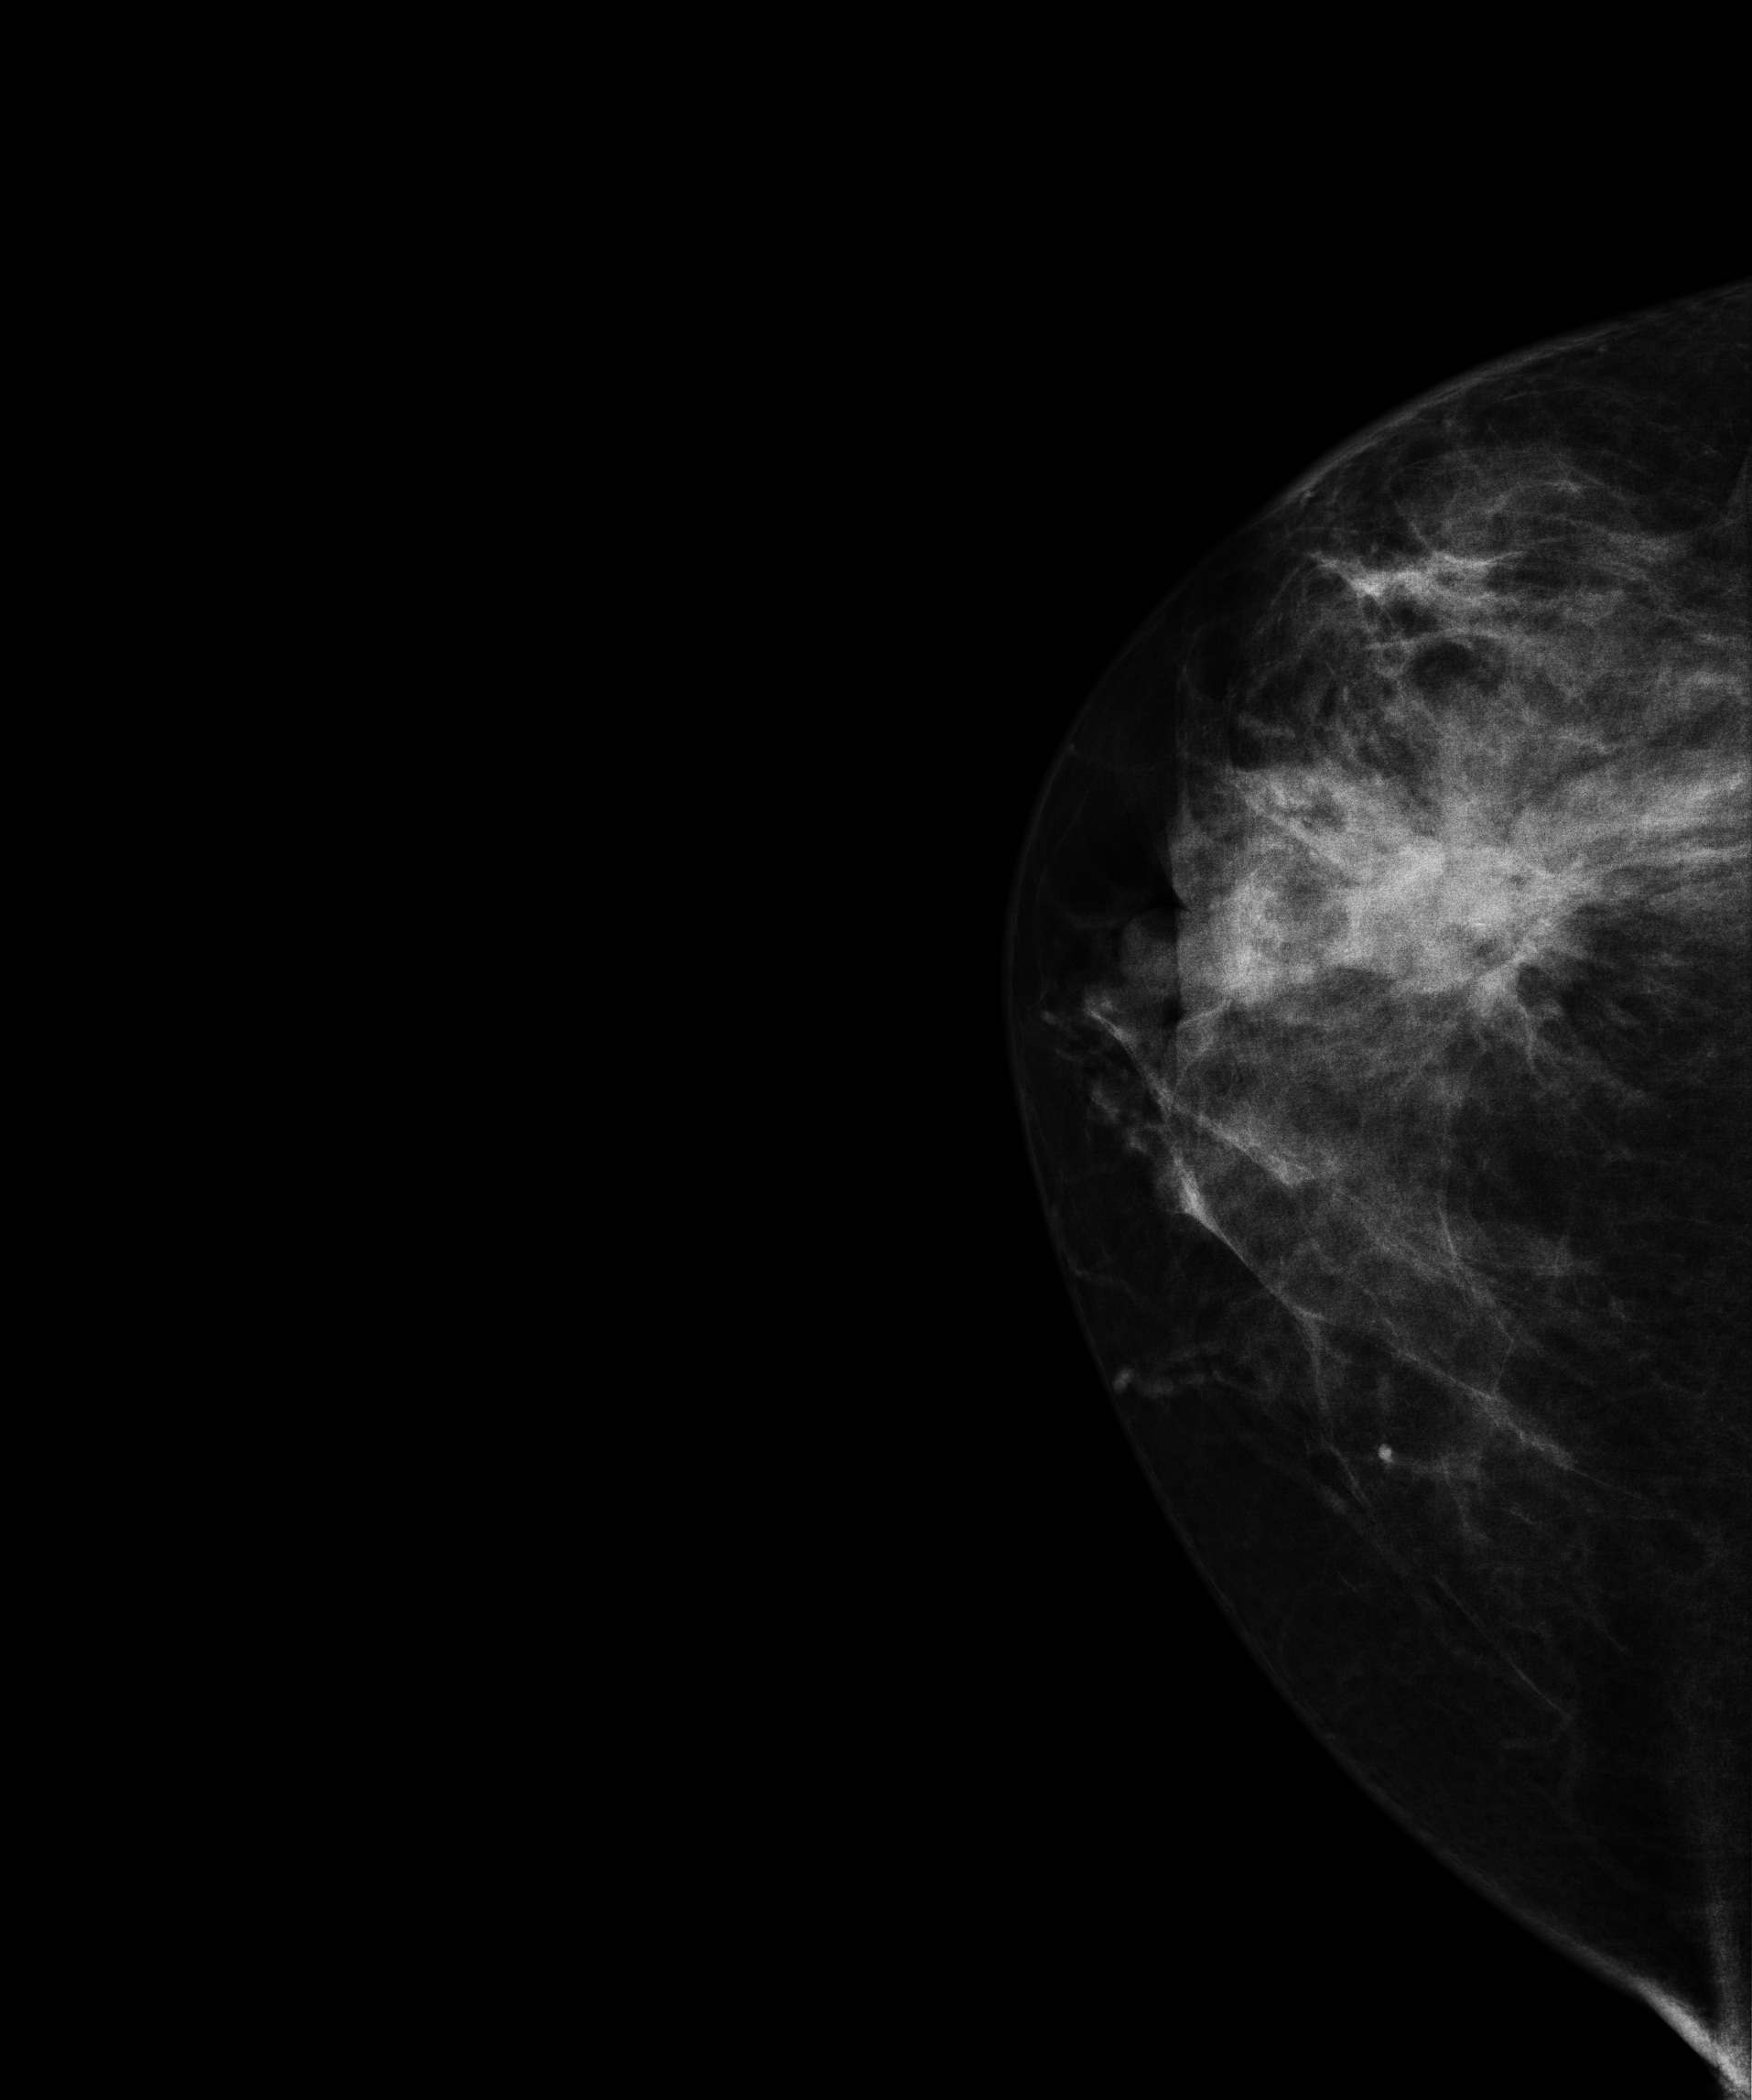
Right-breast mammogram, cranio-caudal. 66 y/o patient.
This breast has a mass, histologically confirmed malignant. Molecular subtype: luminal B.